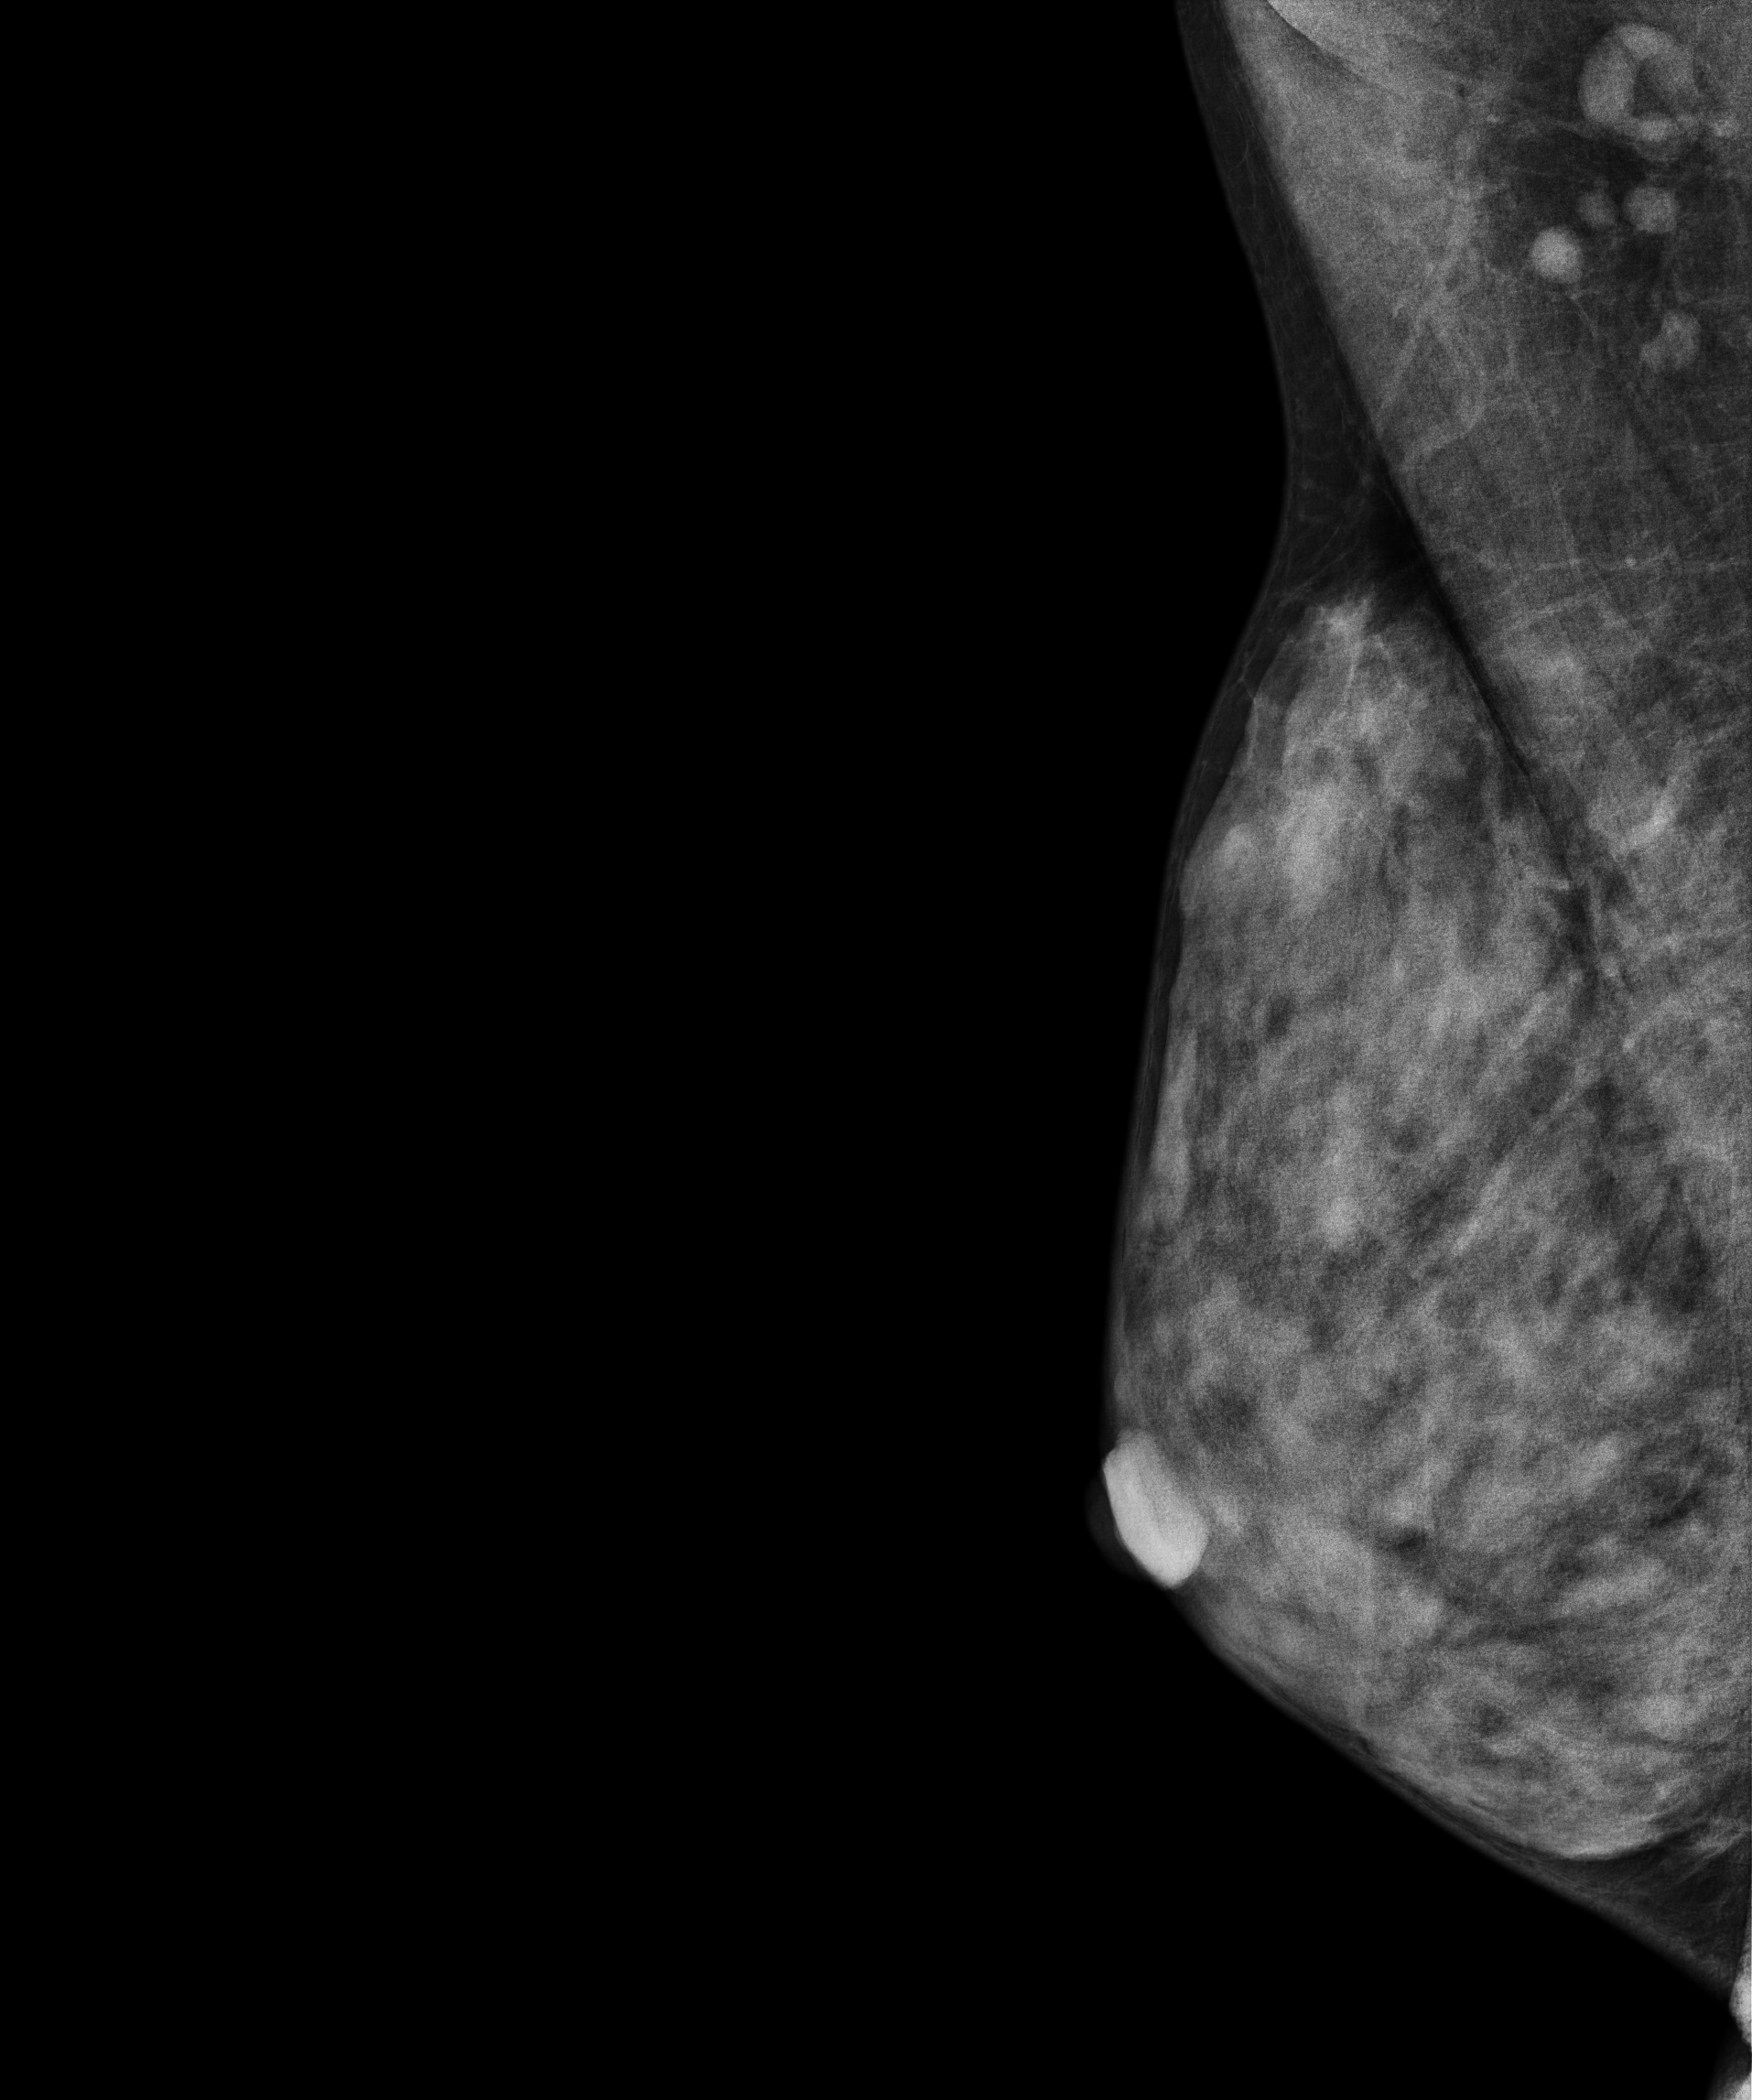
Right-breast mammogram, MLO. Patient age 32.
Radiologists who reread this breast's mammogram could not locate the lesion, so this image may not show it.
This breast has a mass, biopsy-proven benign.